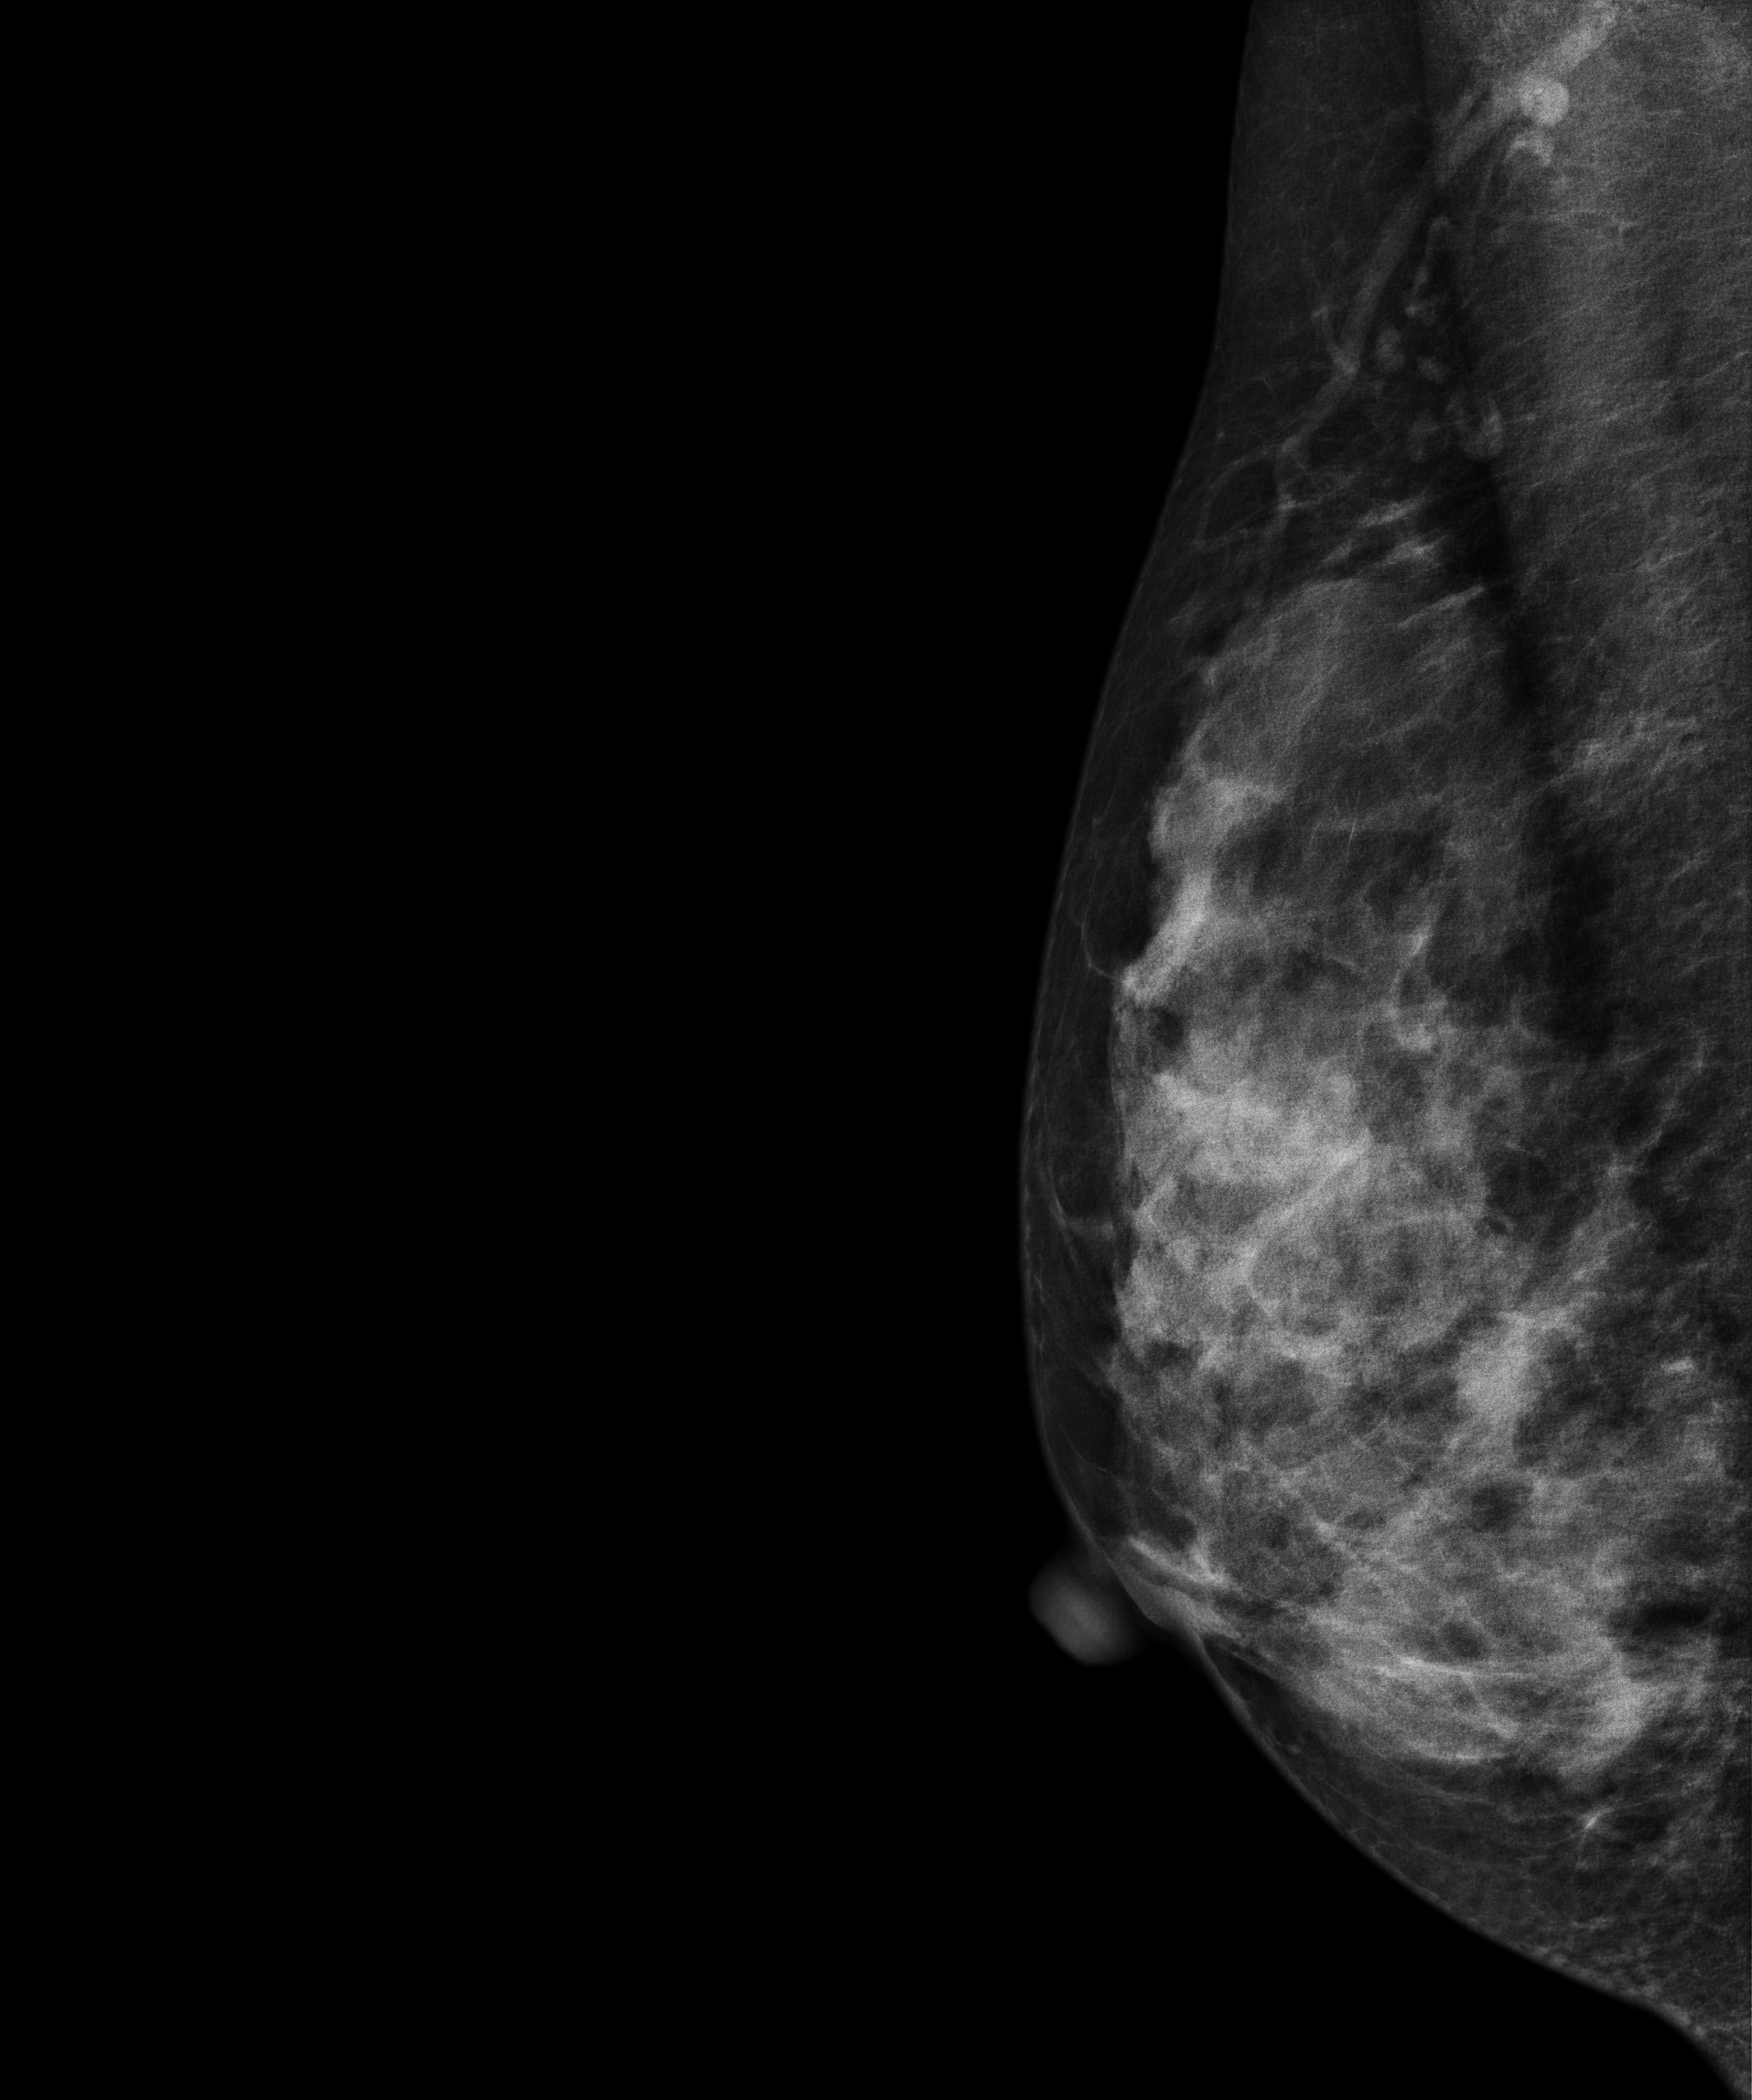
Mammogram — right medio-lateral oblique. Patient age 40.
Contralateral breast — no documented abnormality on this side.